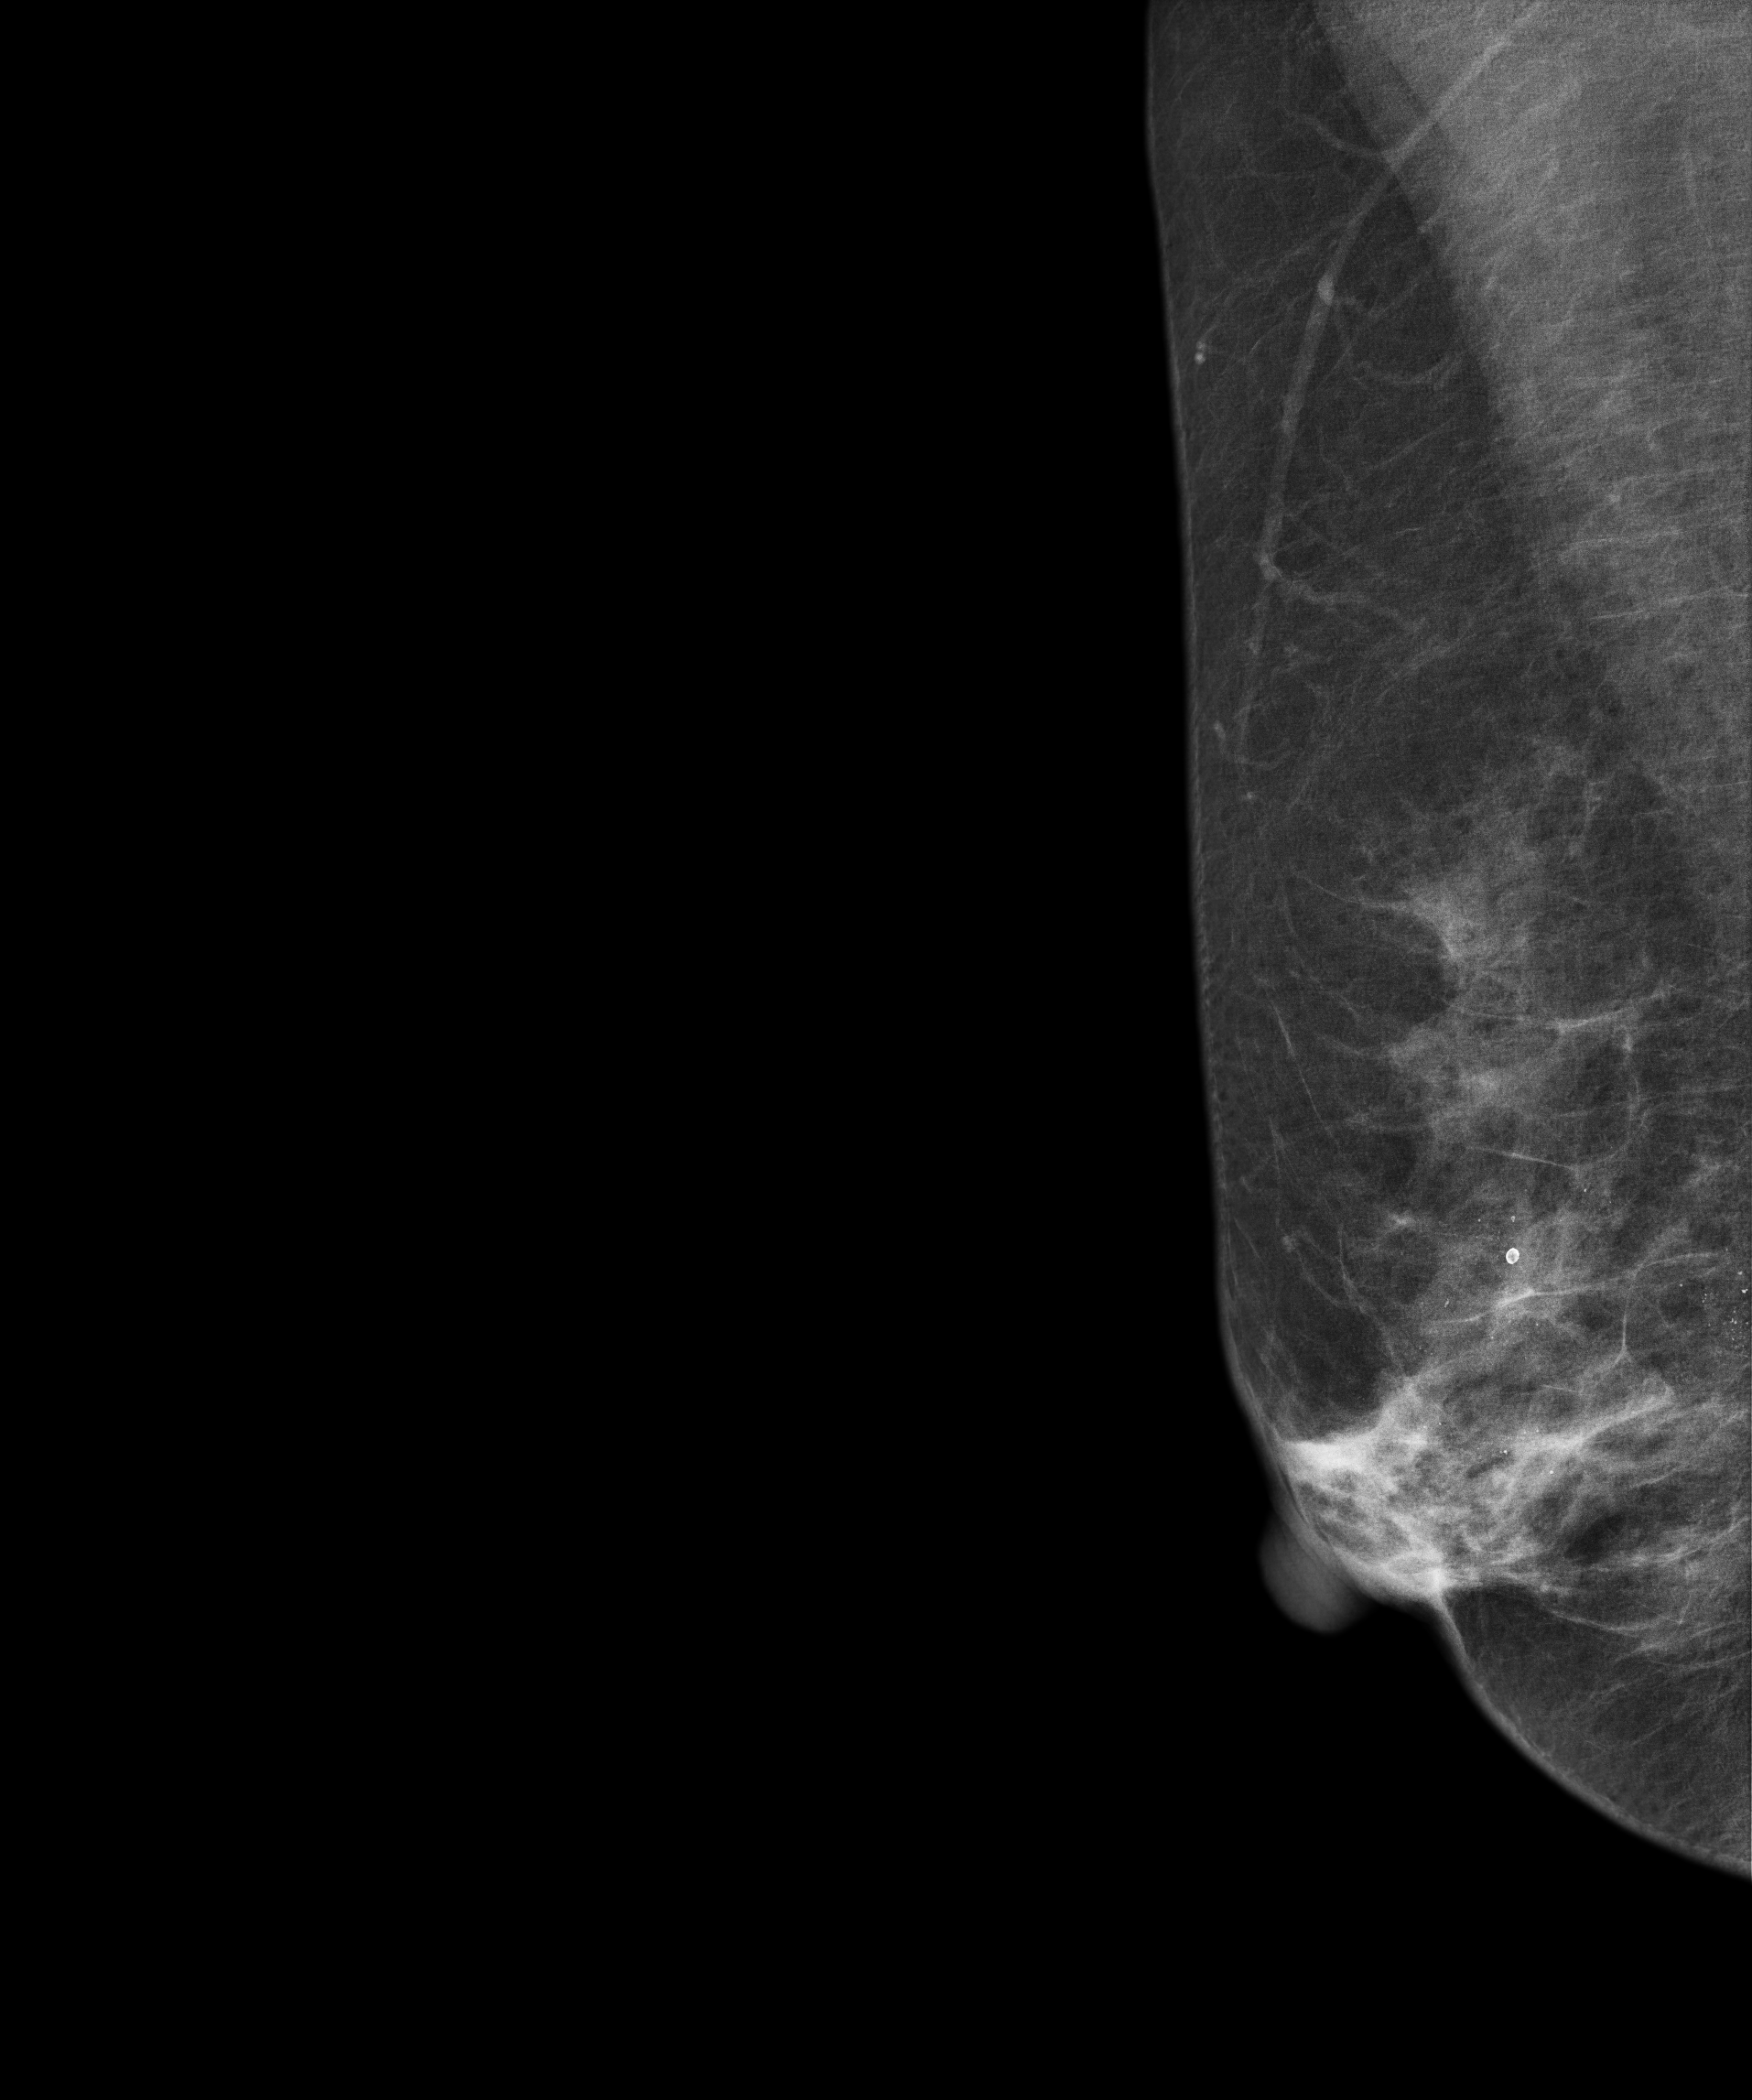
Mammogram, right breast, medio-lateral oblique view. 57 y/o patient.
This breast has calcifications, pathology-confirmed benign.